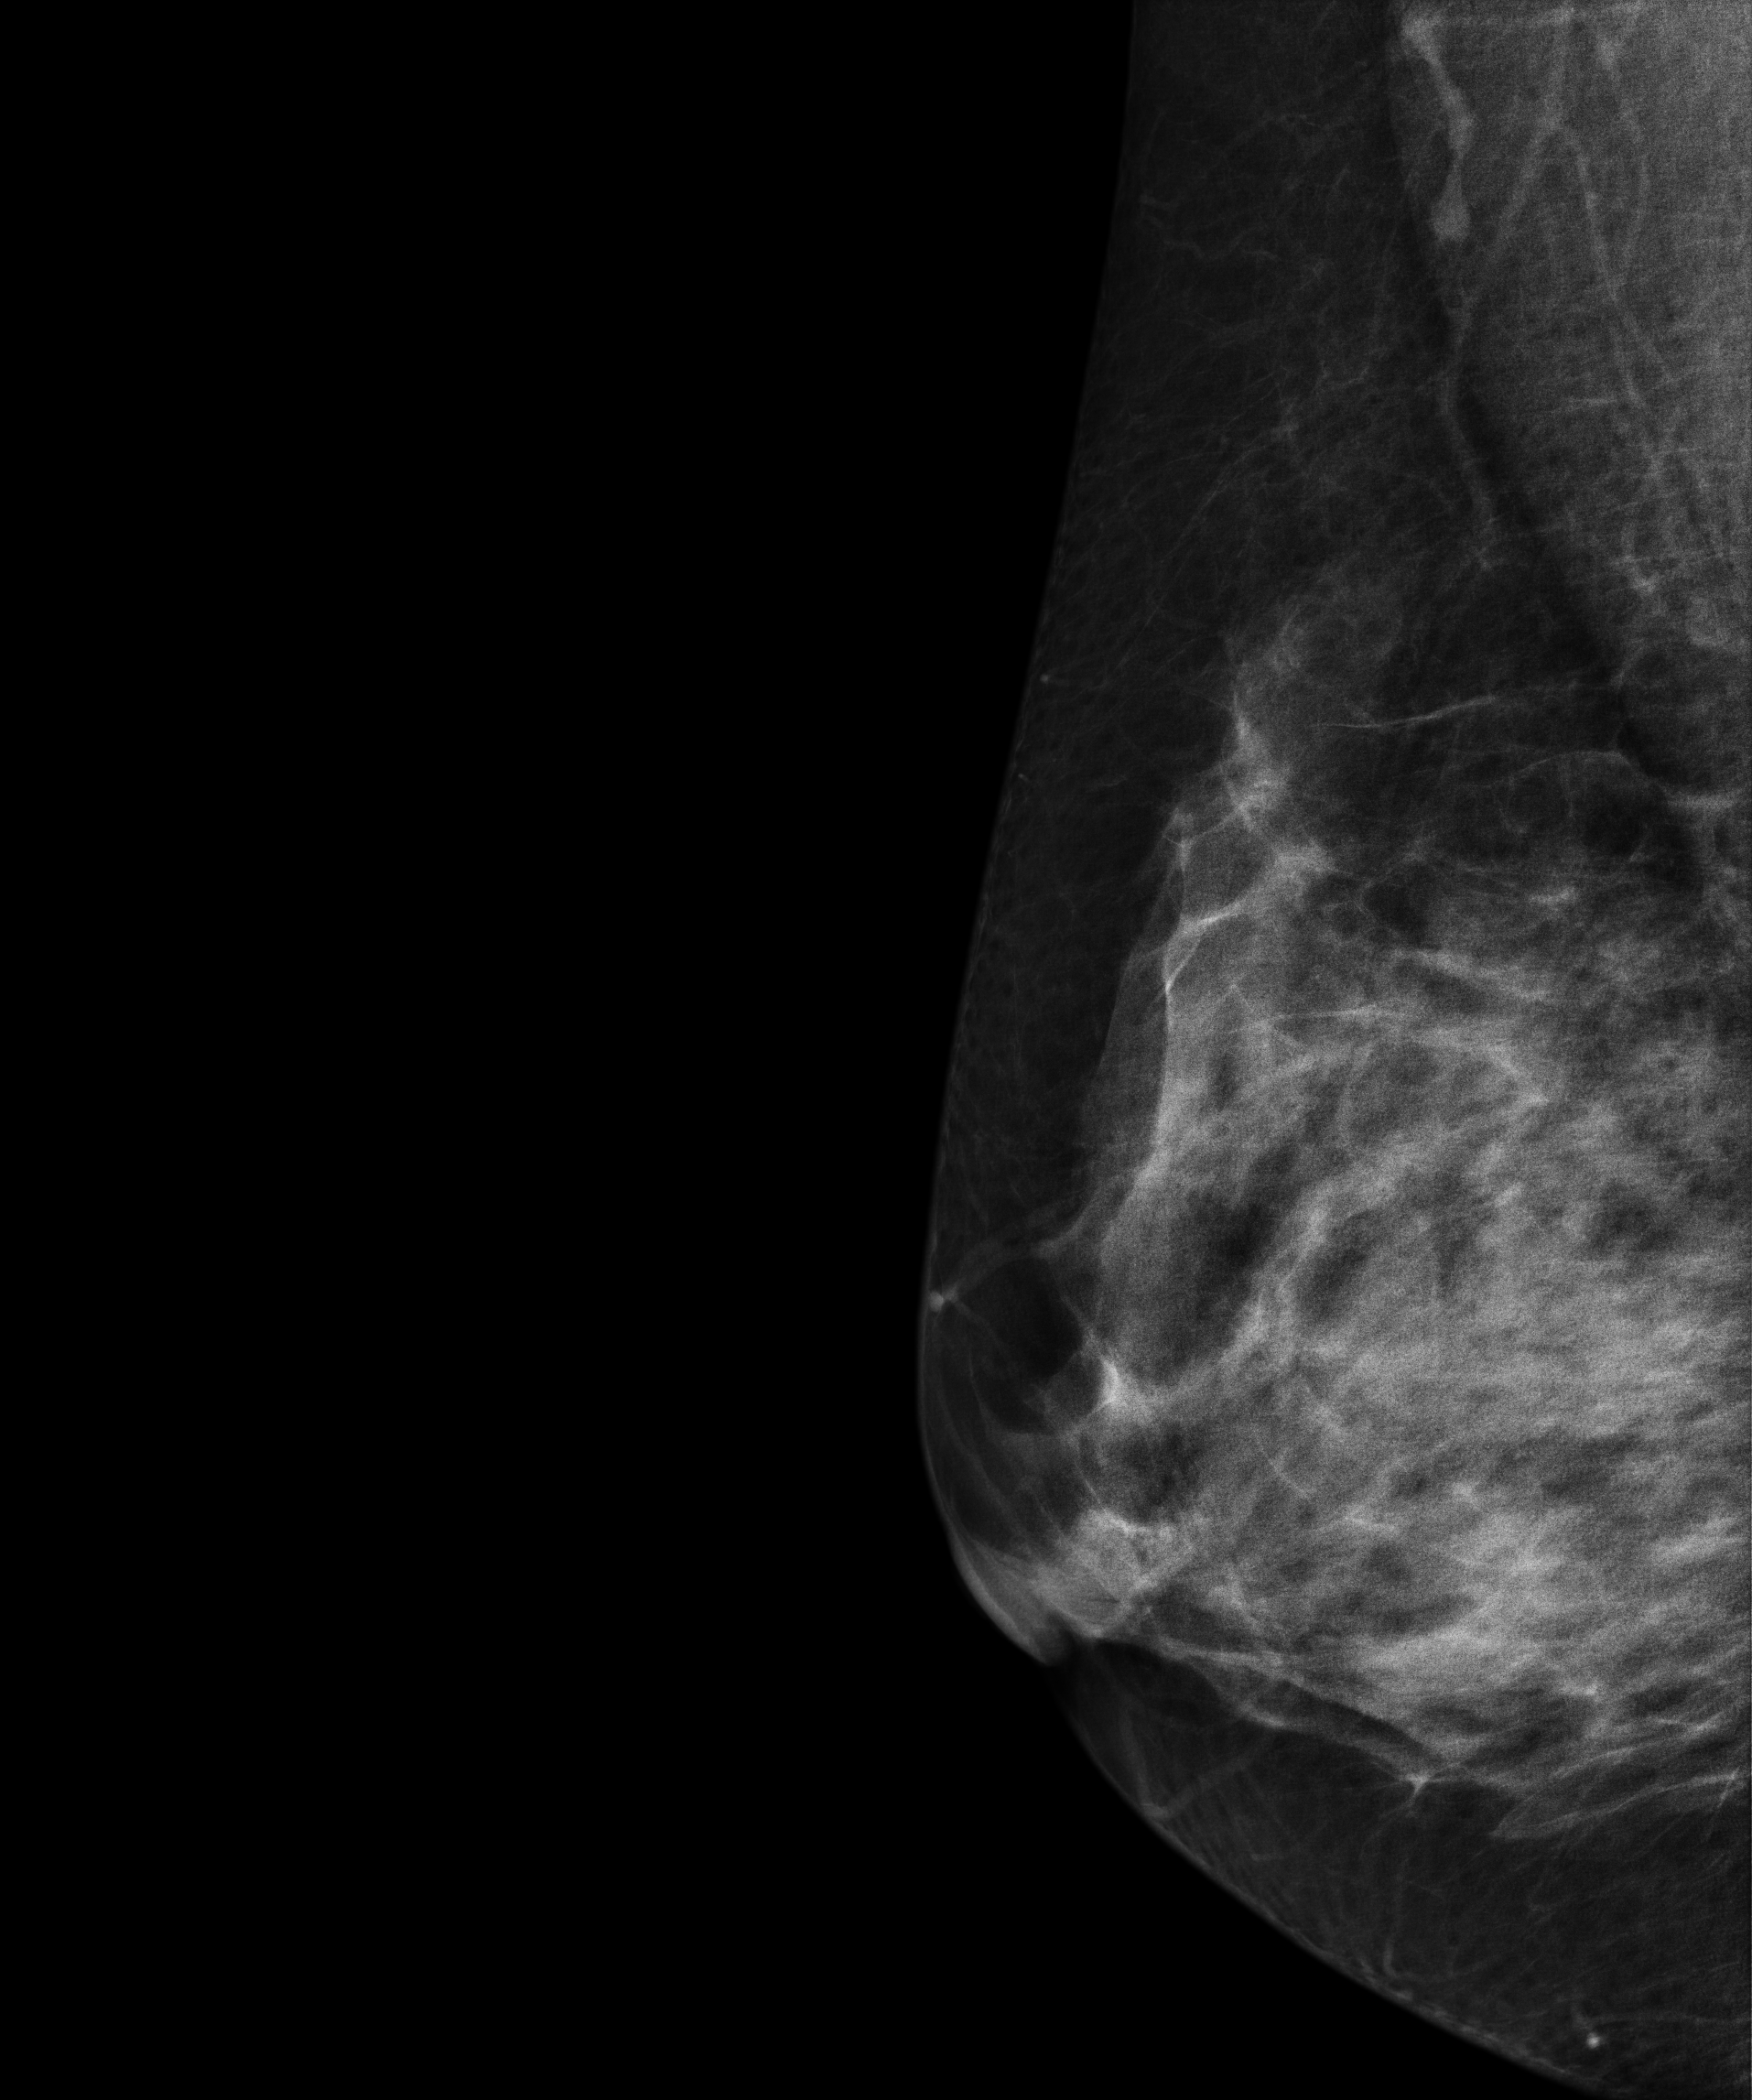
Digital mammography. Right breast, MLO projection. 29-year-old patient.
Contralateral breast — no documented abnormality on this side.